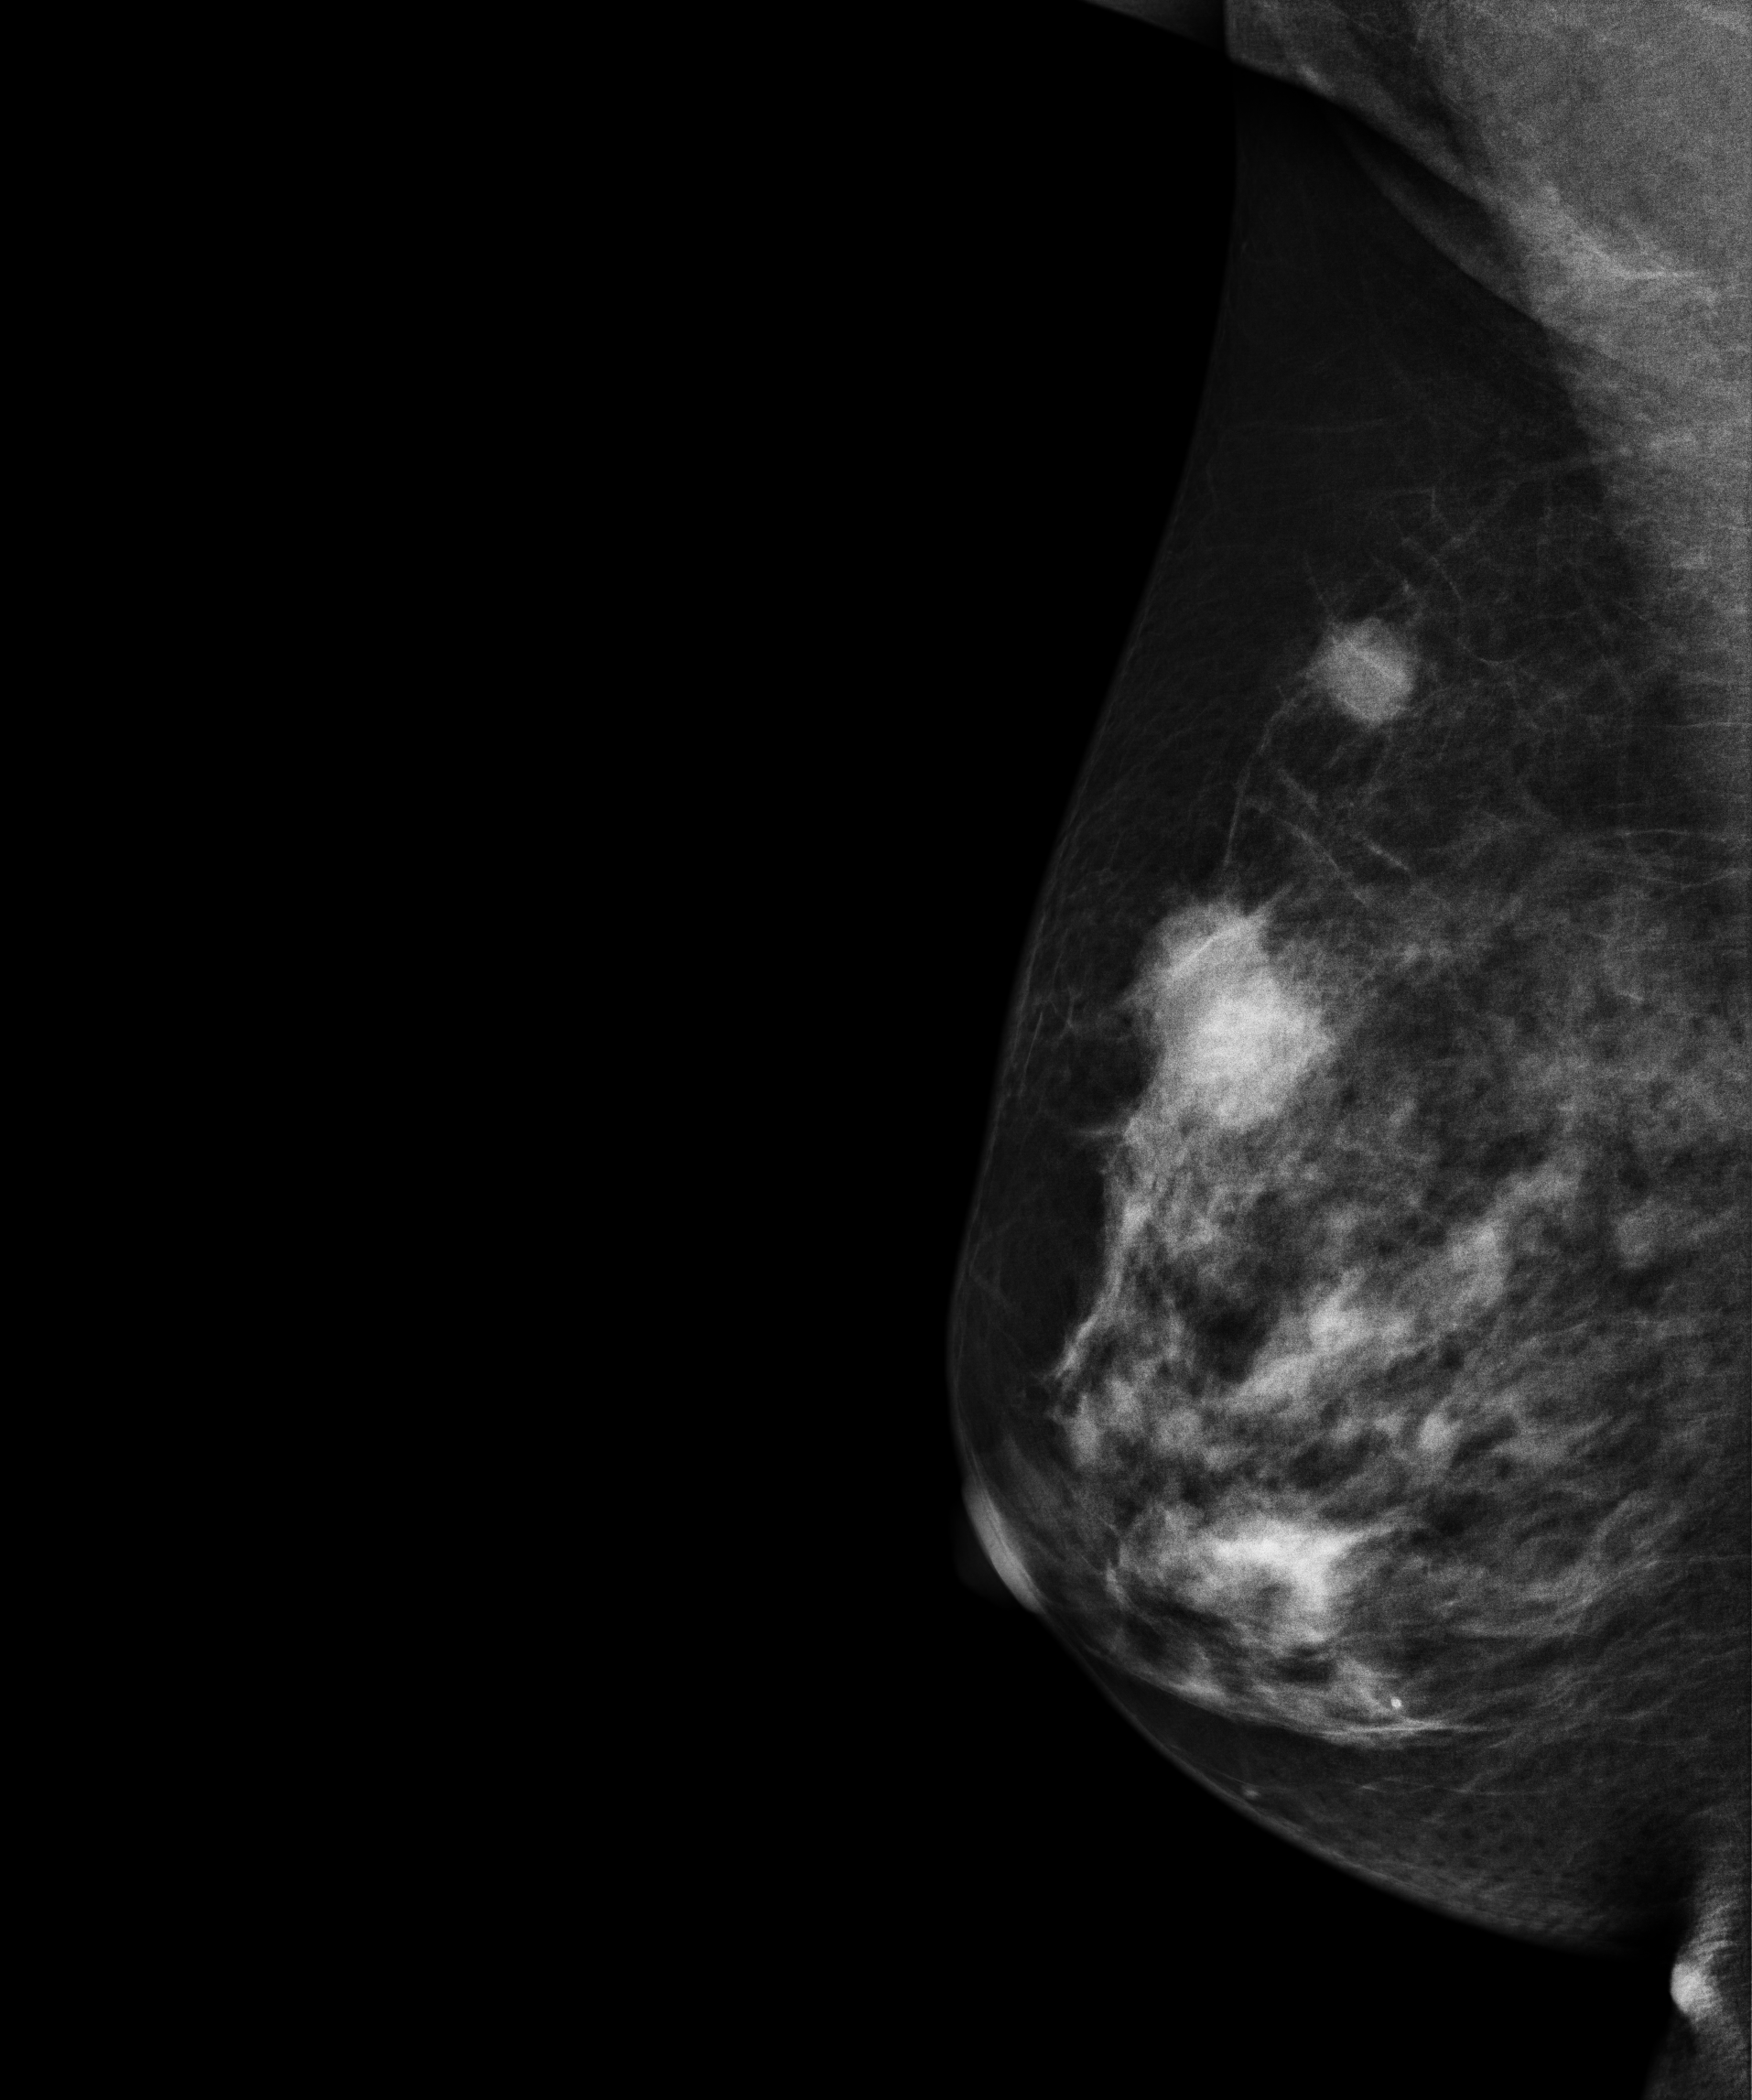
Medio-lateral oblique mammogram of the right breast. 60-year-old patient.
This breast has a mass, biopsy-proven malignant.